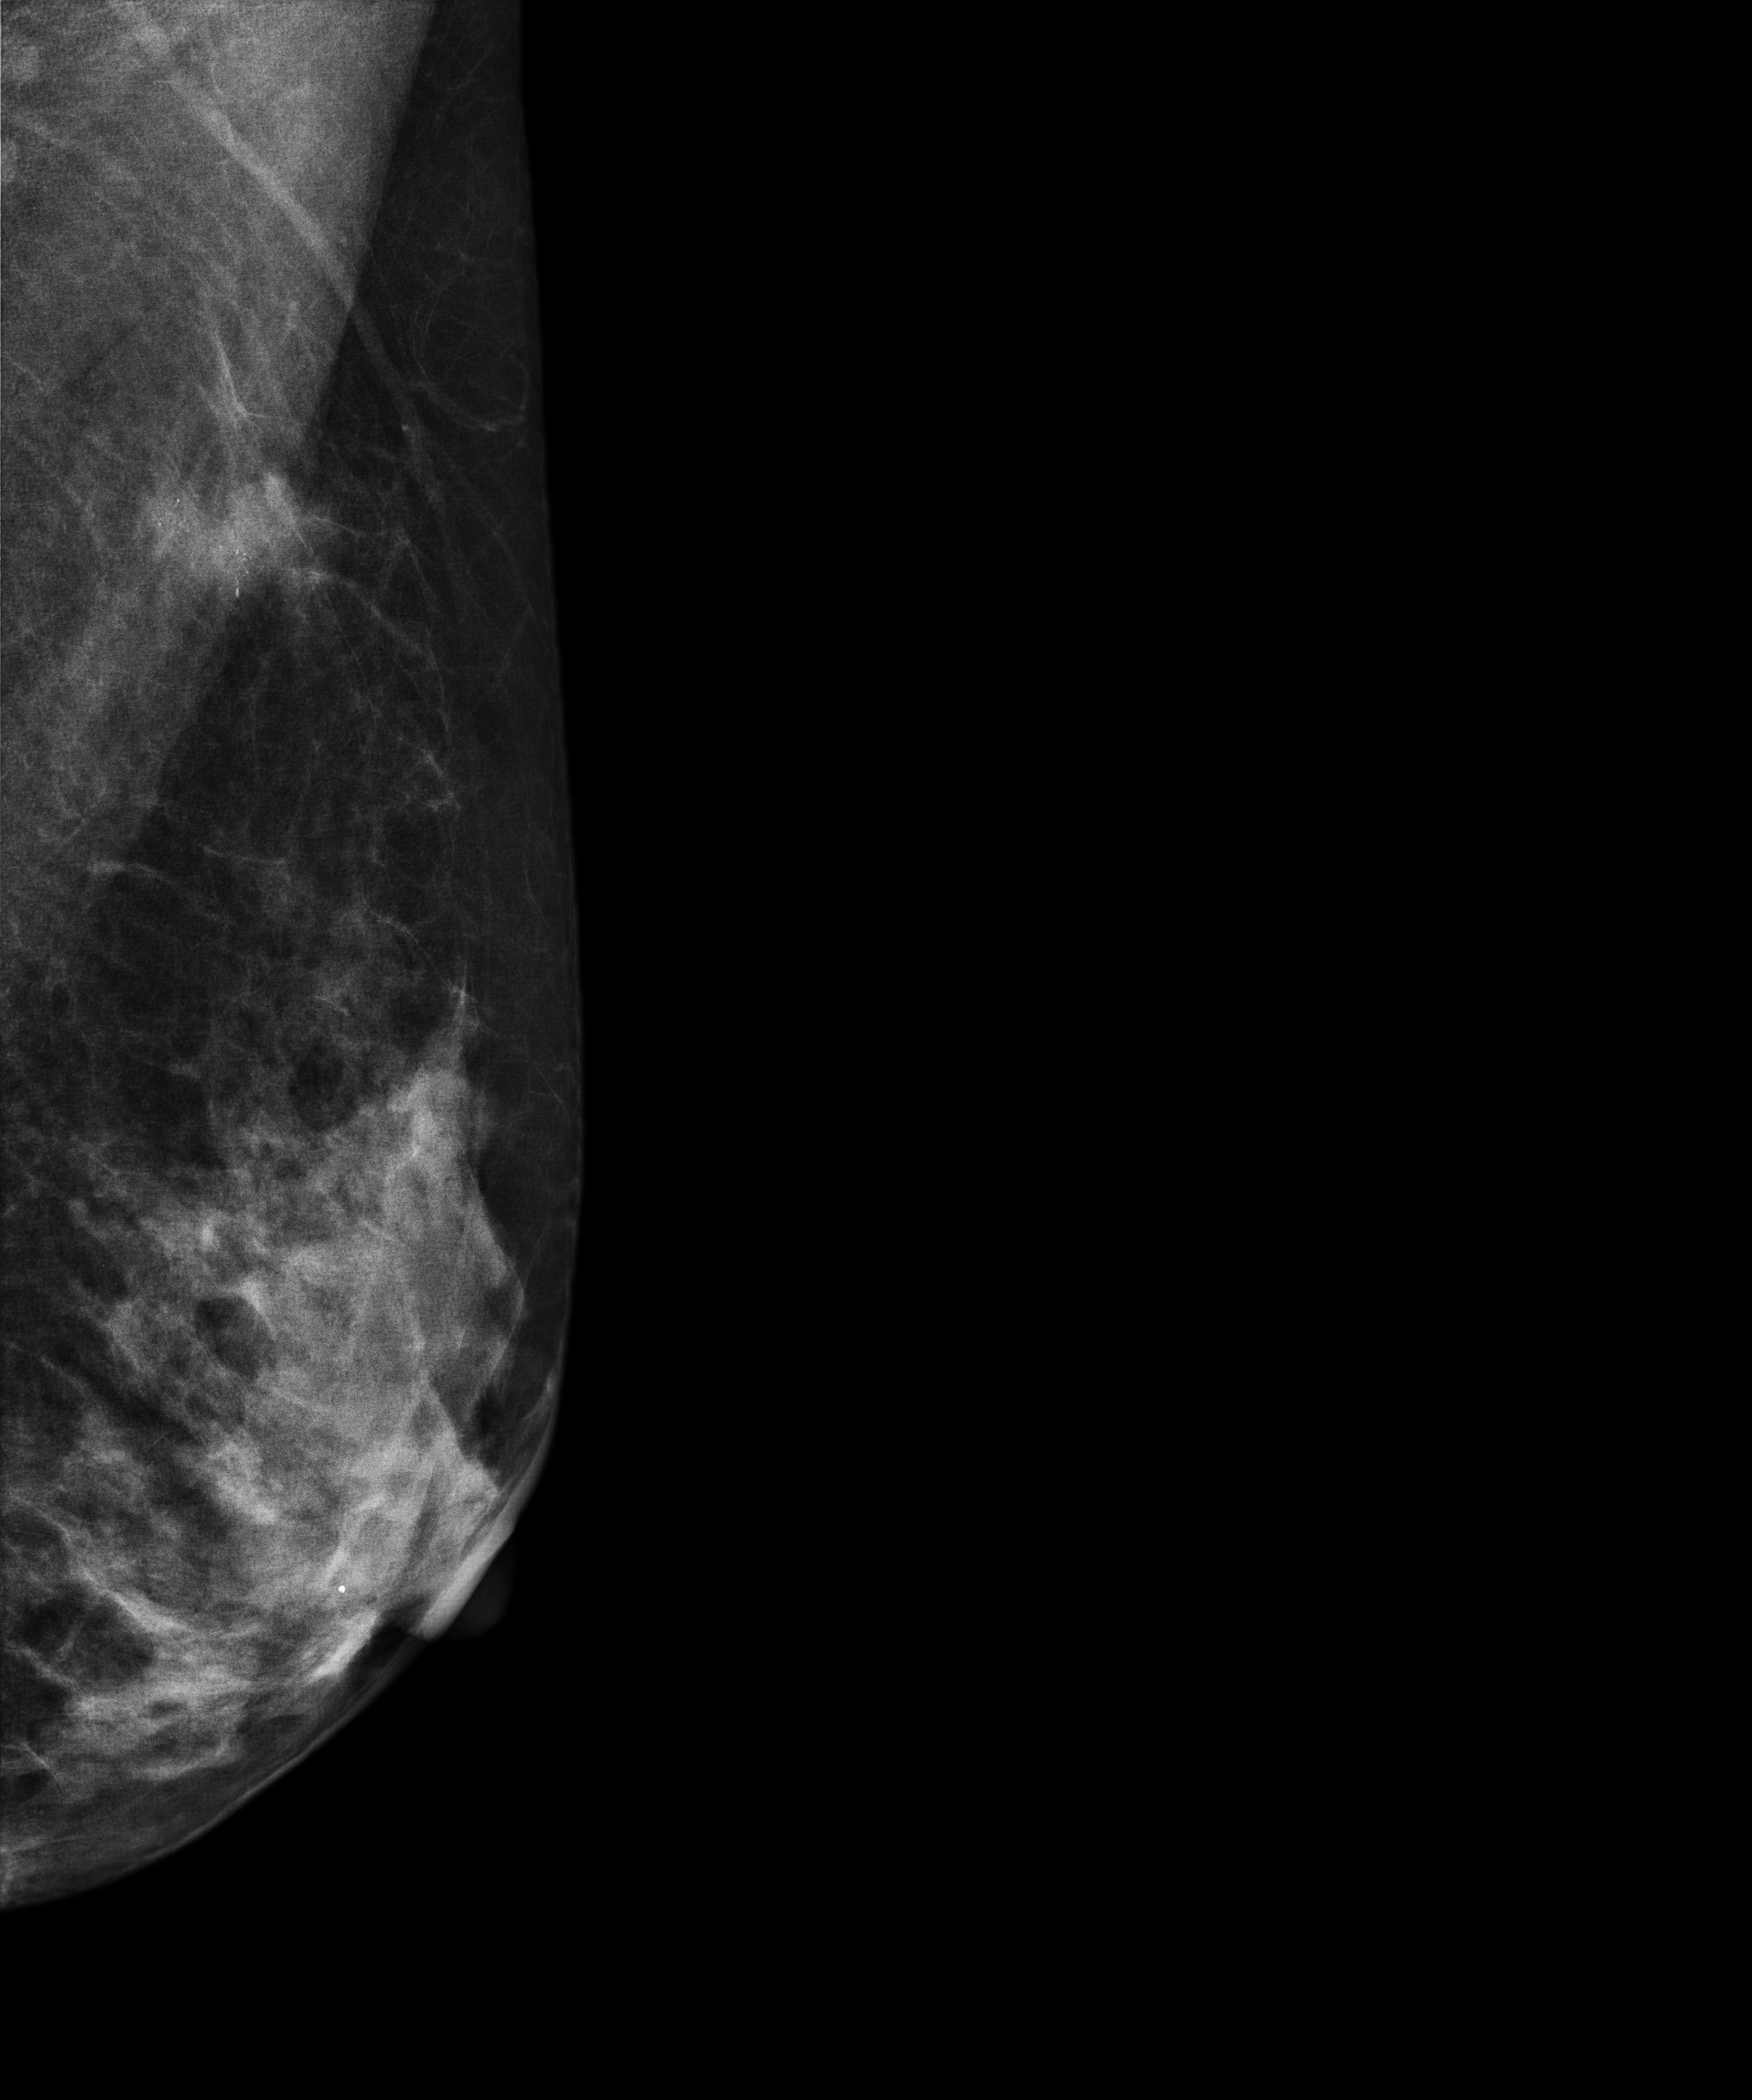
Digital mammography. Left breast, medio-lateral oblique projection. 40 y/o patient.
This breast has a mass and calcifications, pathology-confirmed malignant. Molecular subtype: HER2-enriched.